Mammogram — right medio-lateral oblique. Patient age 36.
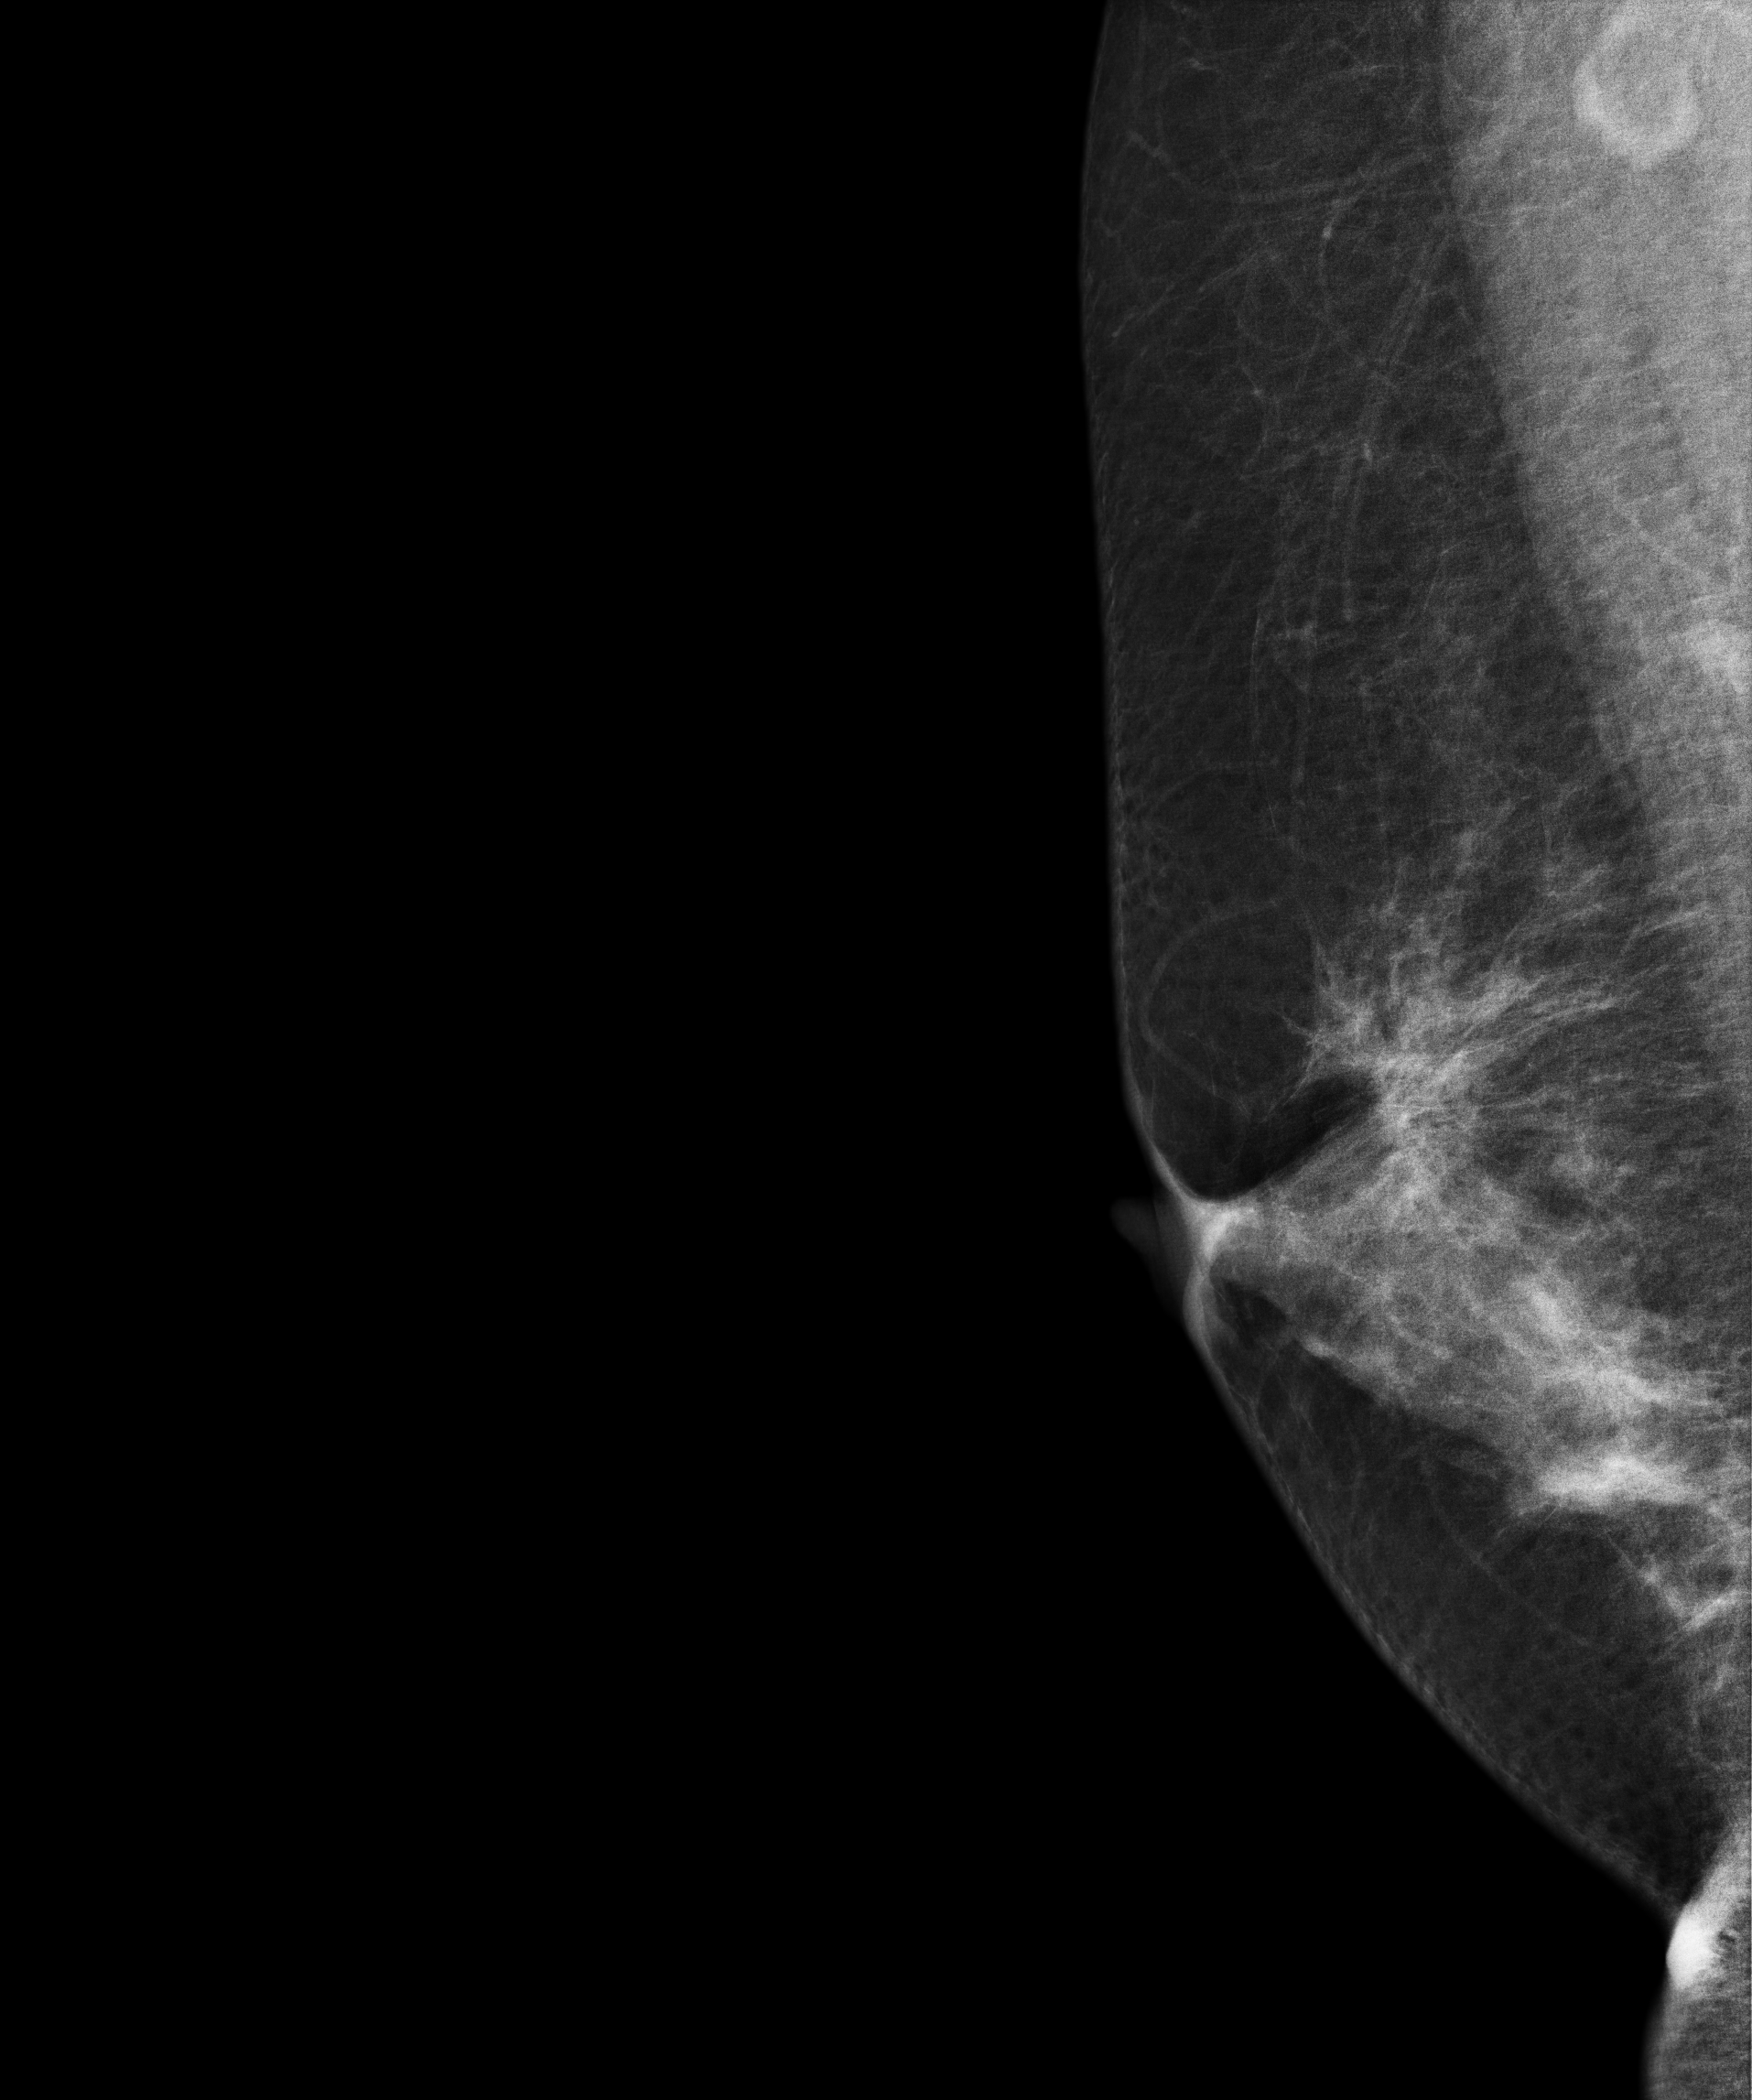
This breast has a mass, biopsy-proven benign.